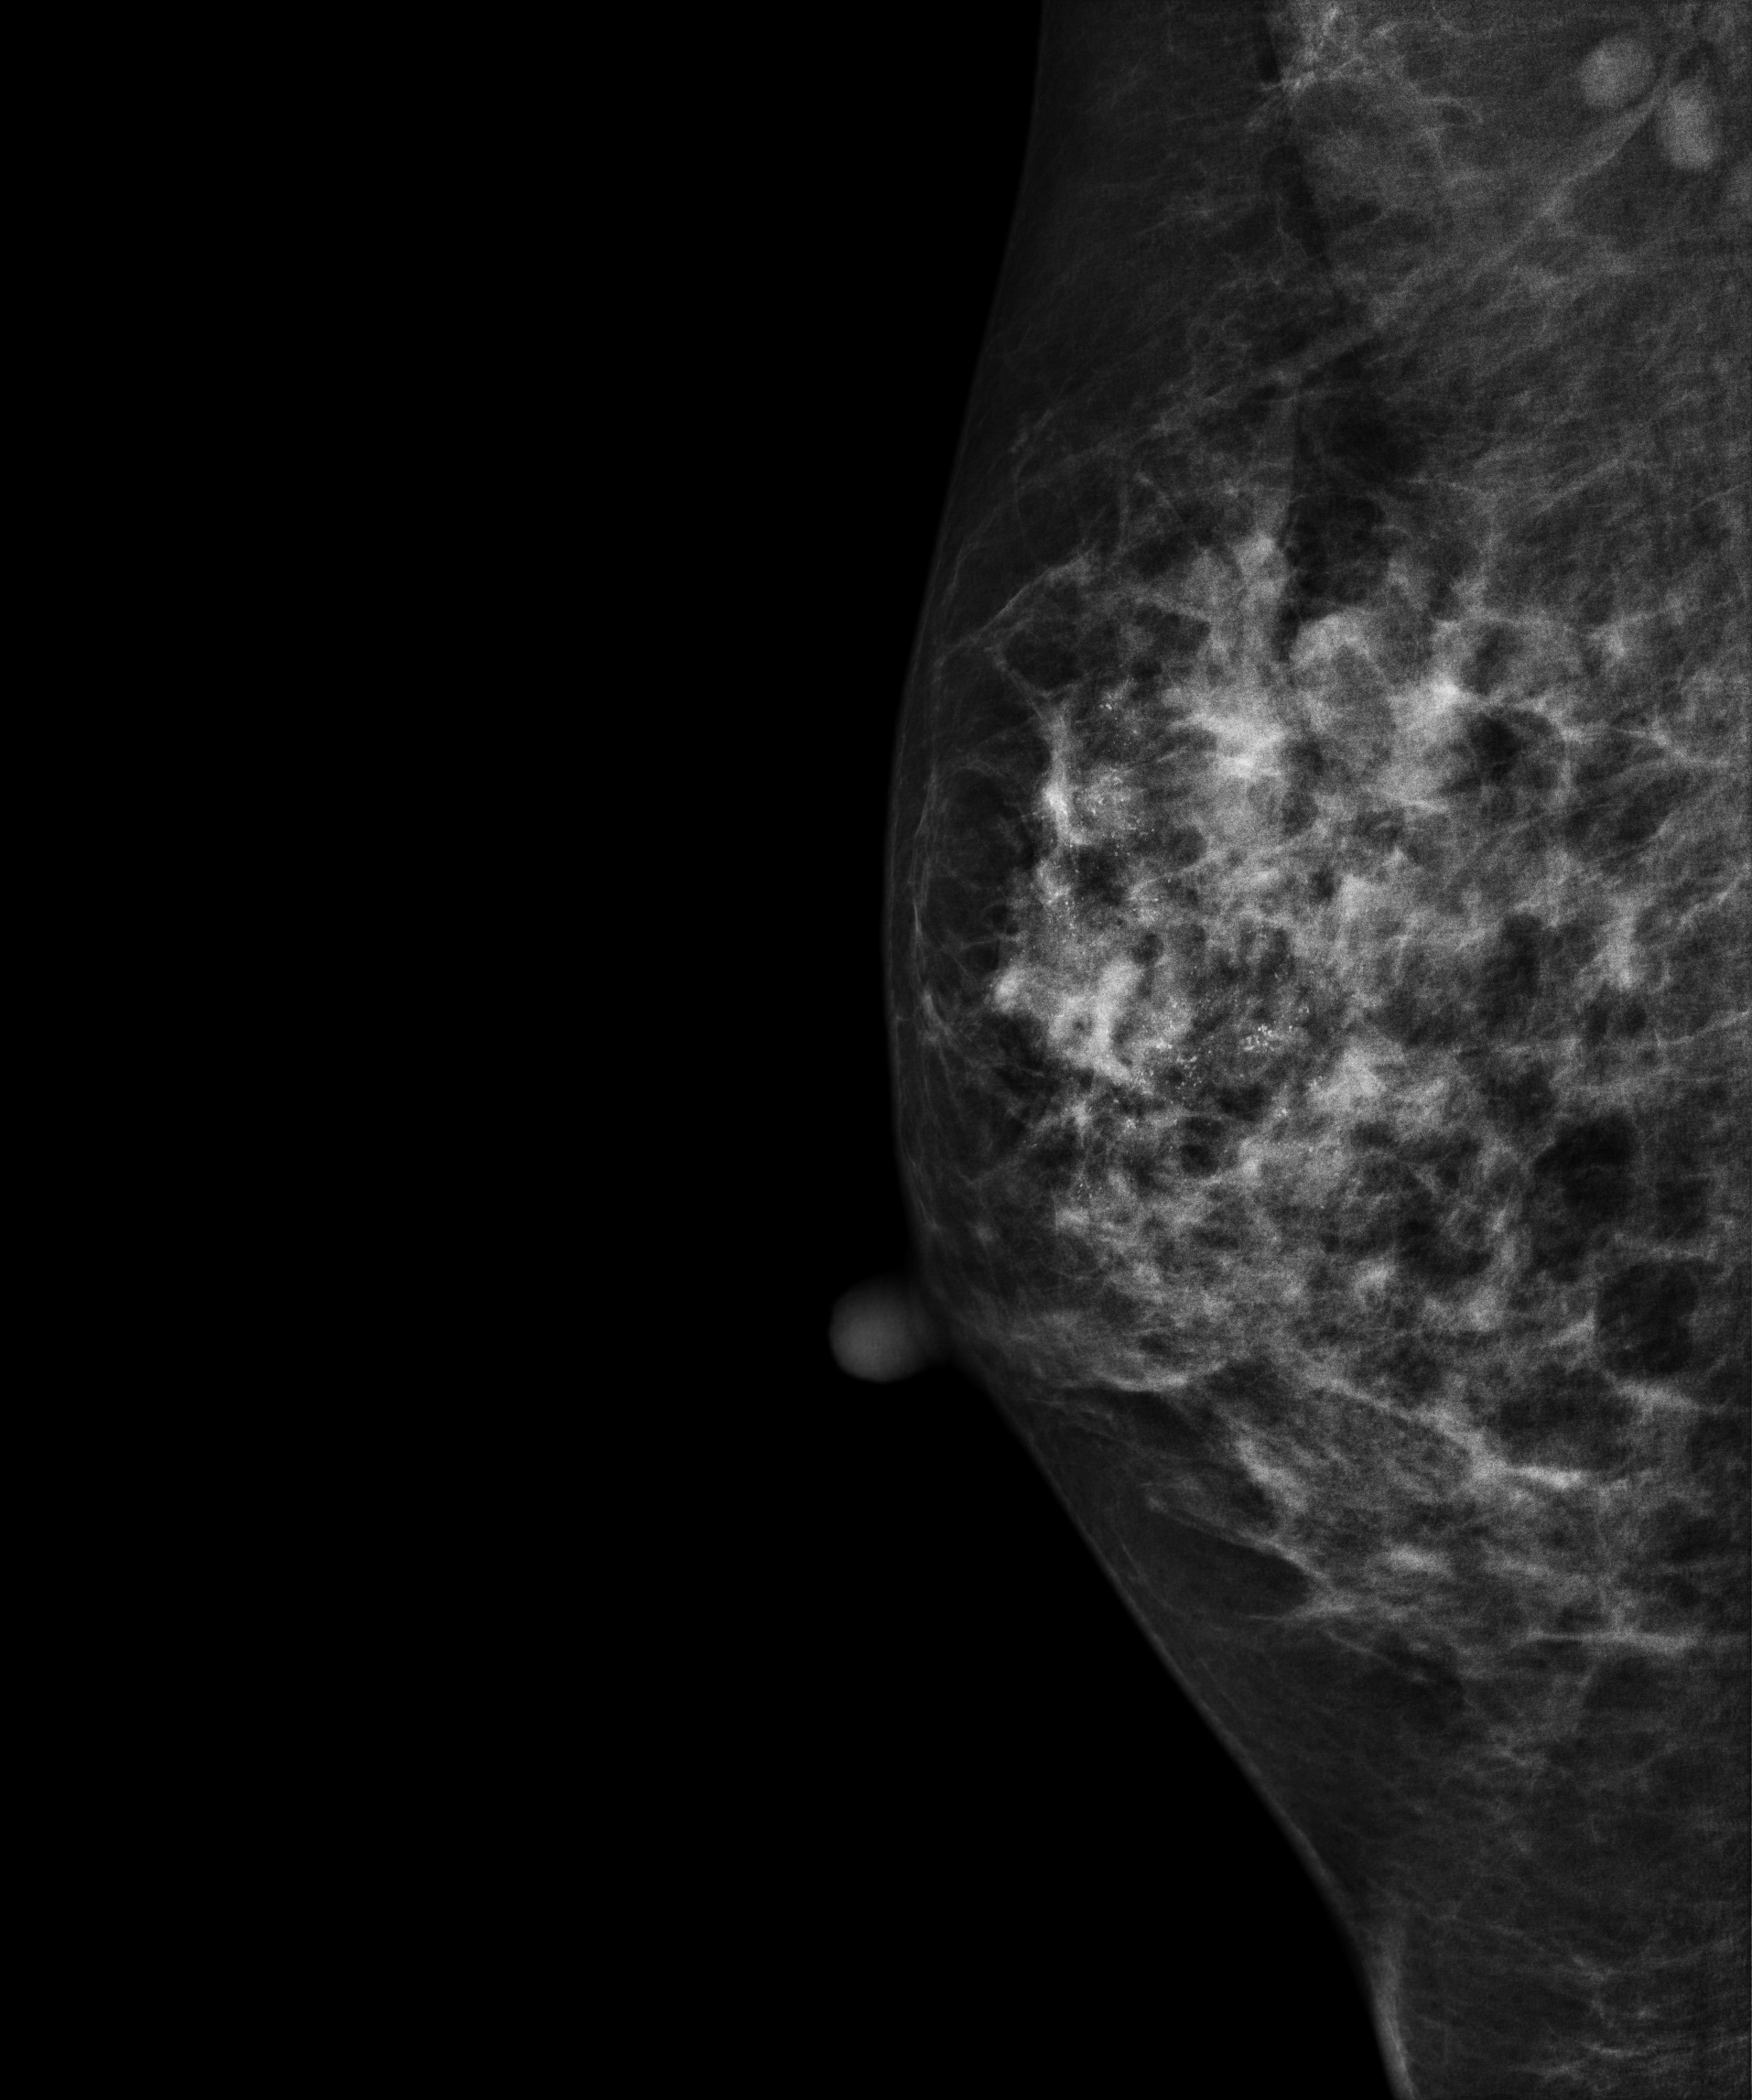
MLO mammogram of the right breast. Patient age 43.
This breast has calcifications, histologically confirmed malignant.